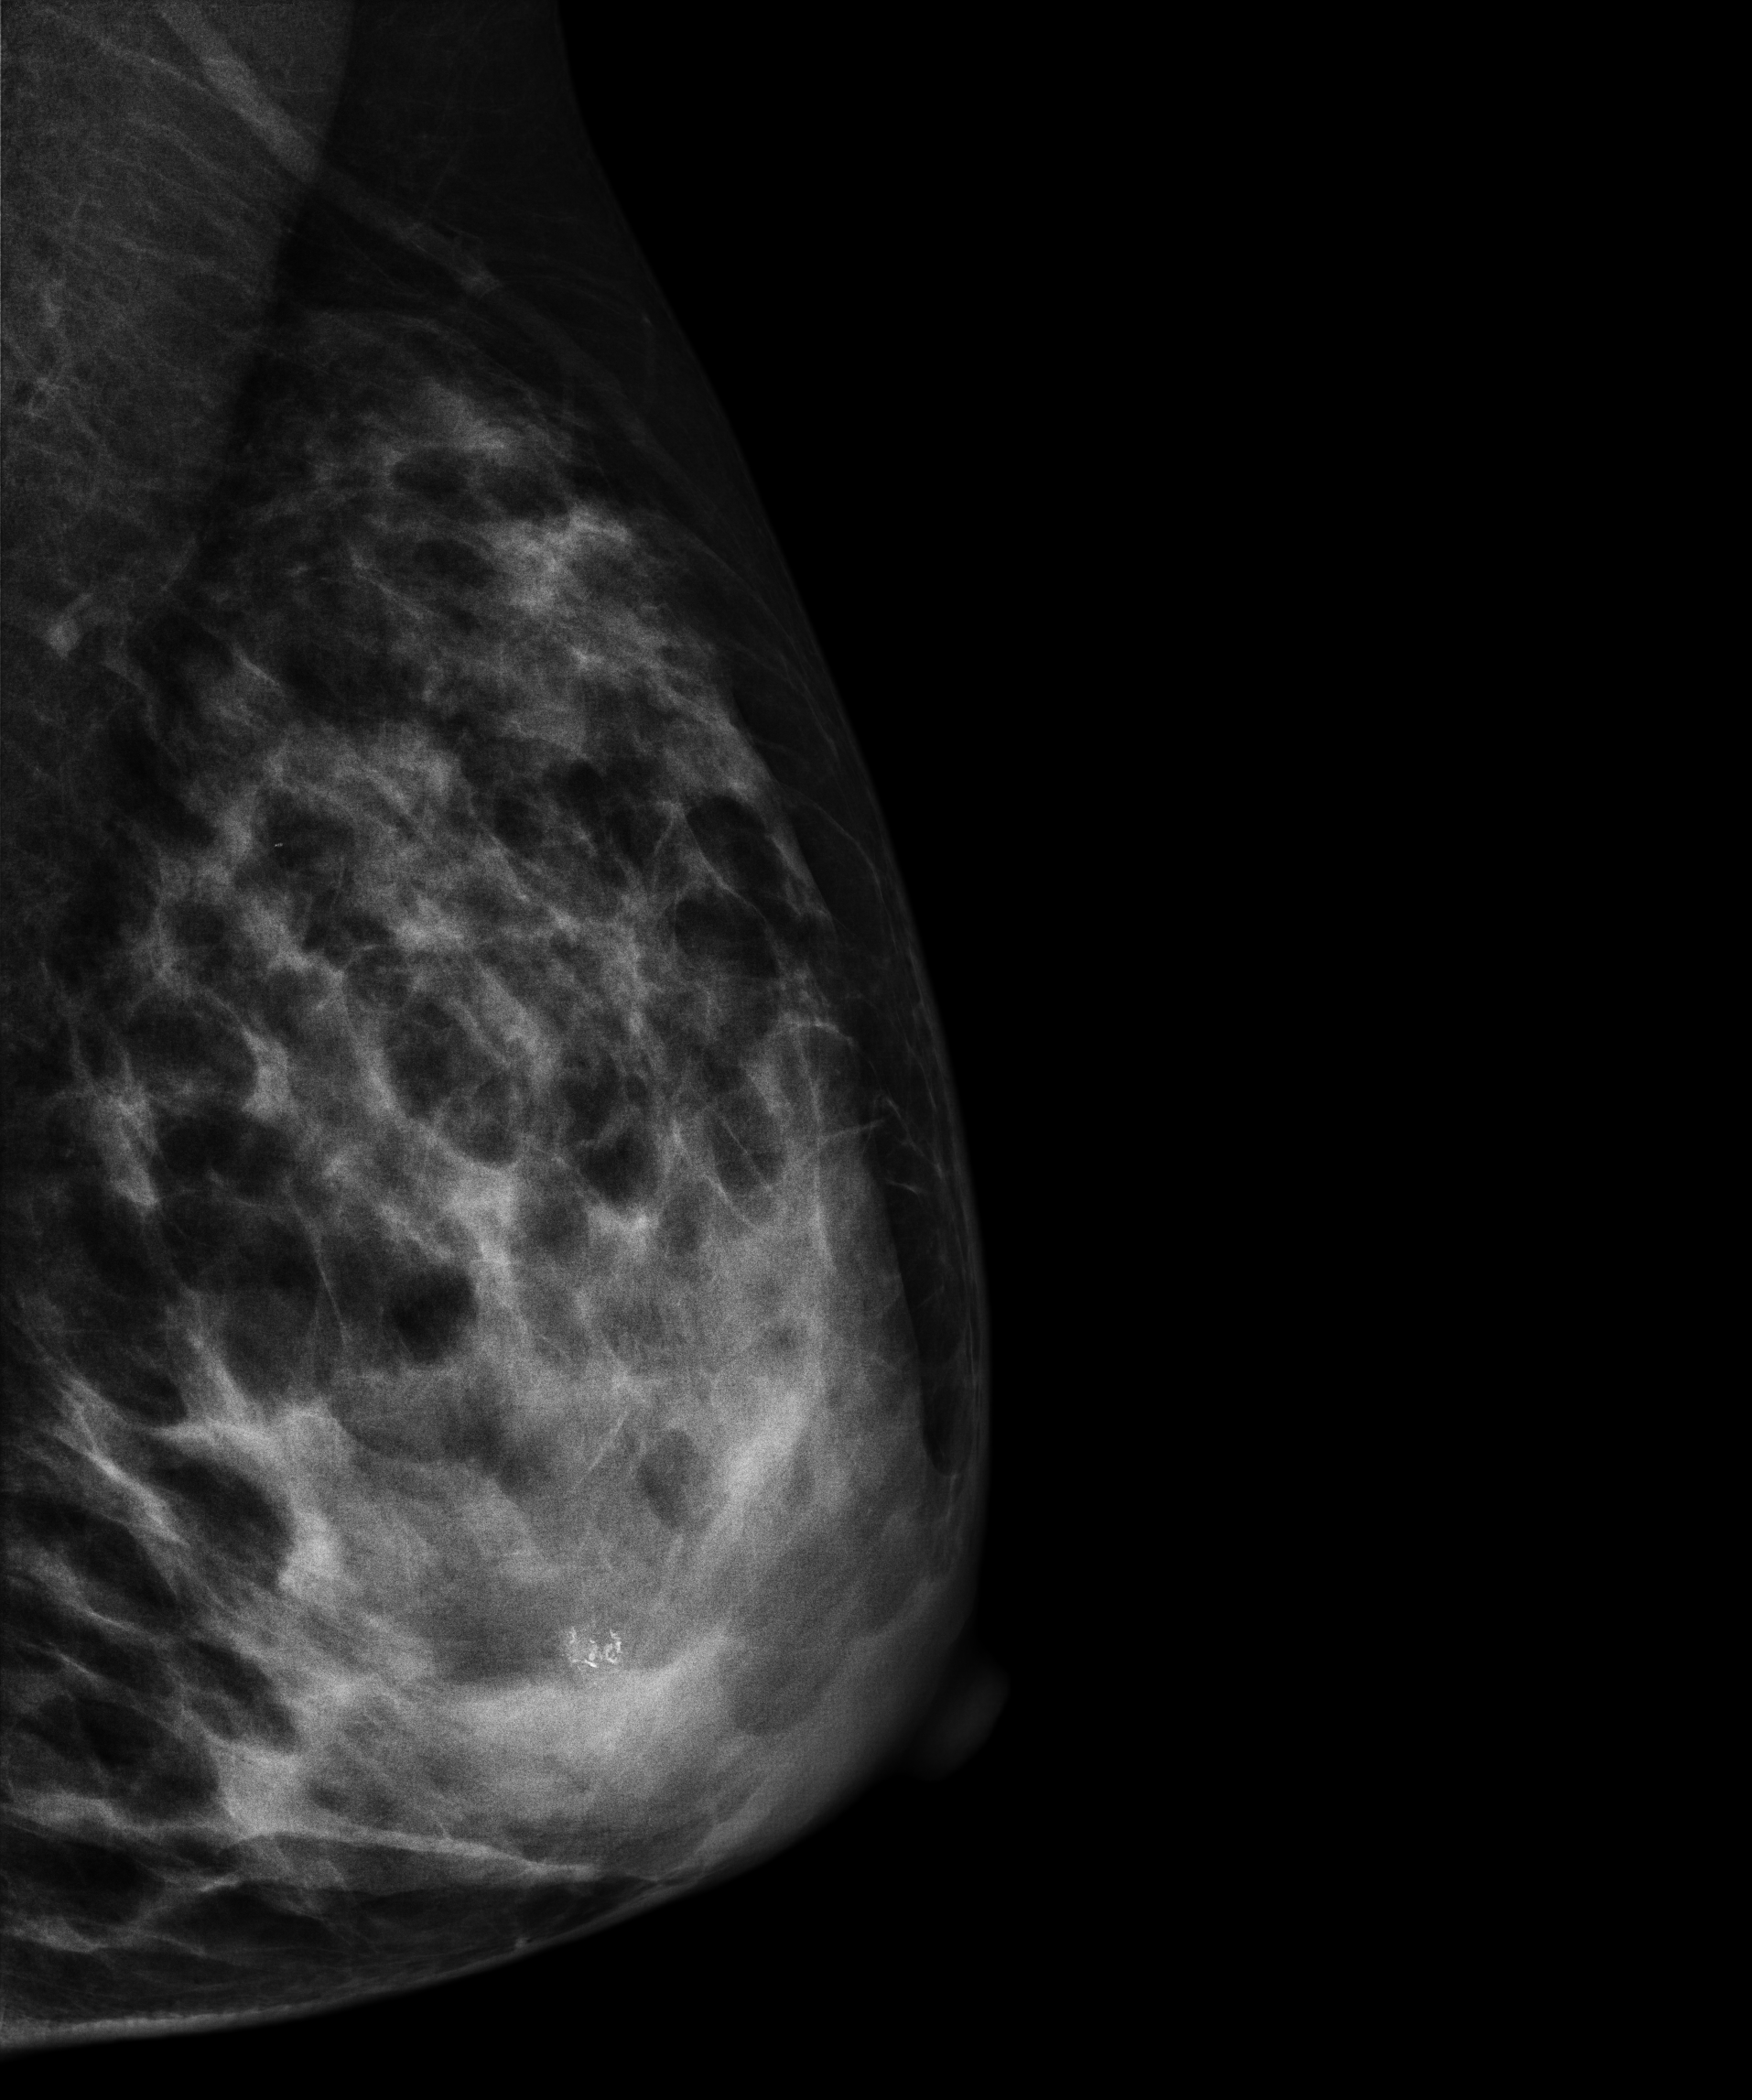
MLO mammogram of the left breast. 37-year-old patient.
This breast has calcifications, biopsy-confirmed benign.